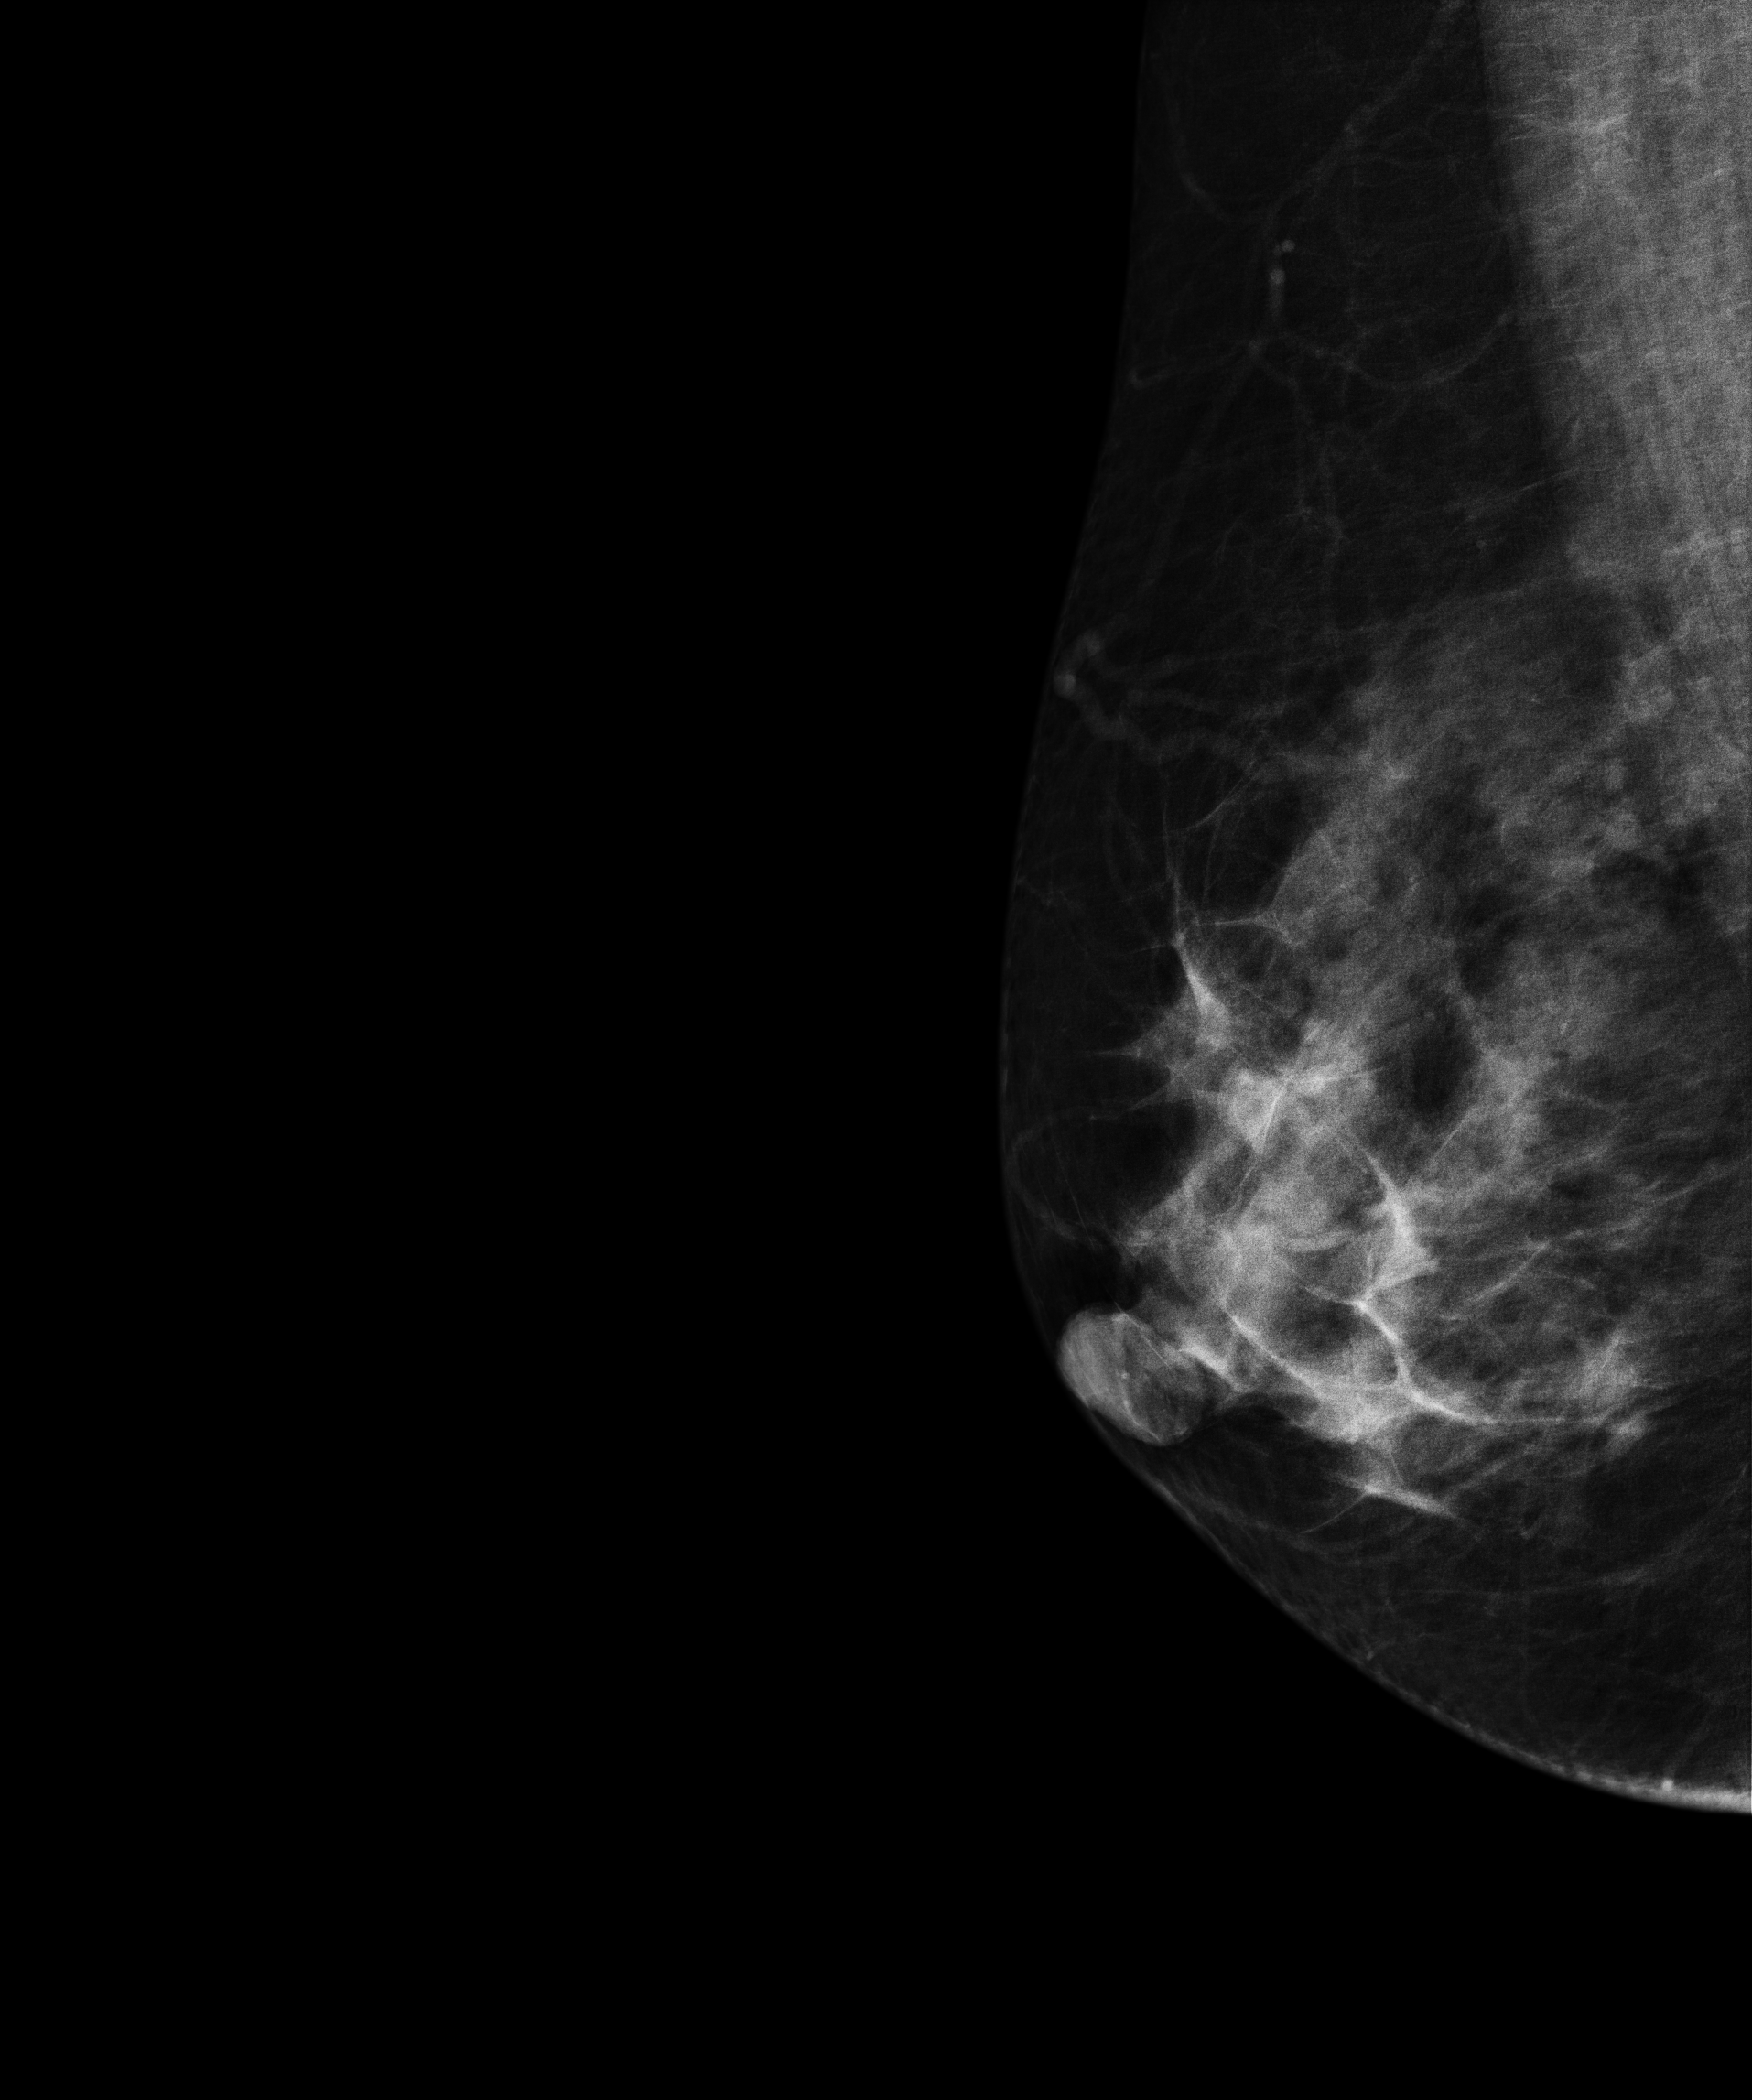
Mammogram, right breast, medio-lateral oblique view. 43 y/o patient.
Contralateral breast — no documented abnormality on this side.